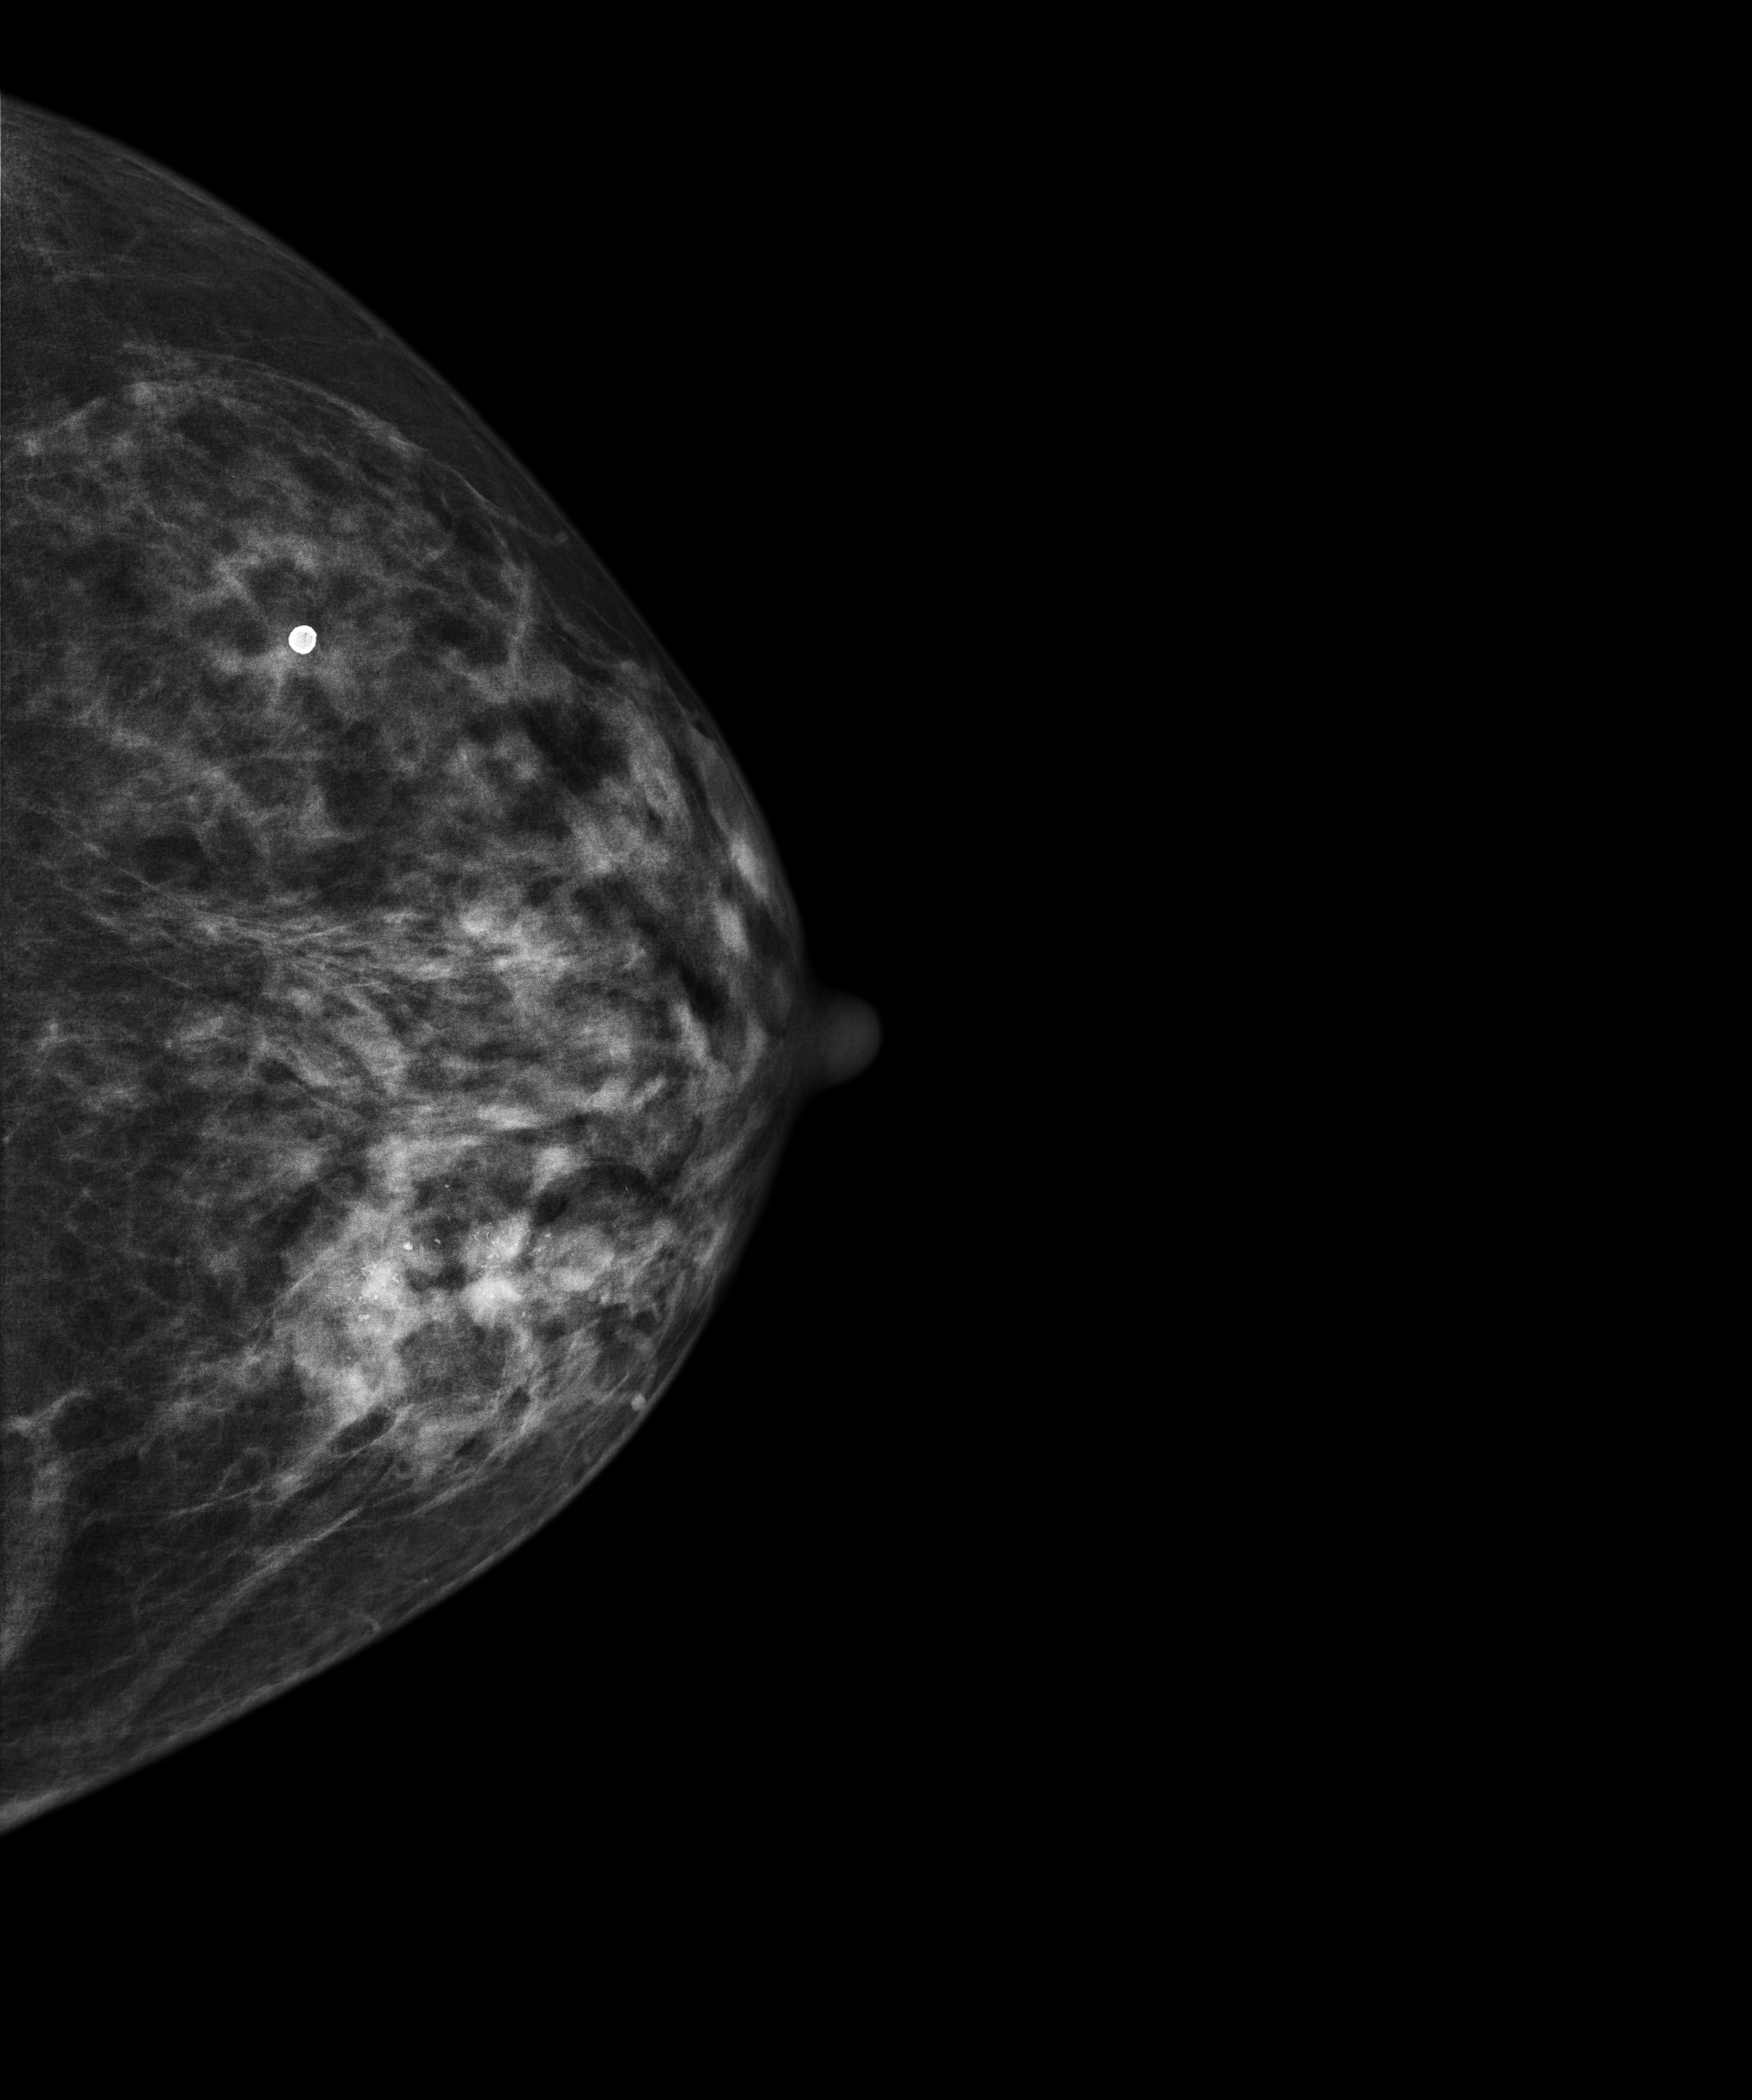
Left-breast mammogram, CC. 61 y/o patient.
This breast has a mass and calcifications, histologically confirmed malignant. Molecular subtype: HER2-enriched.